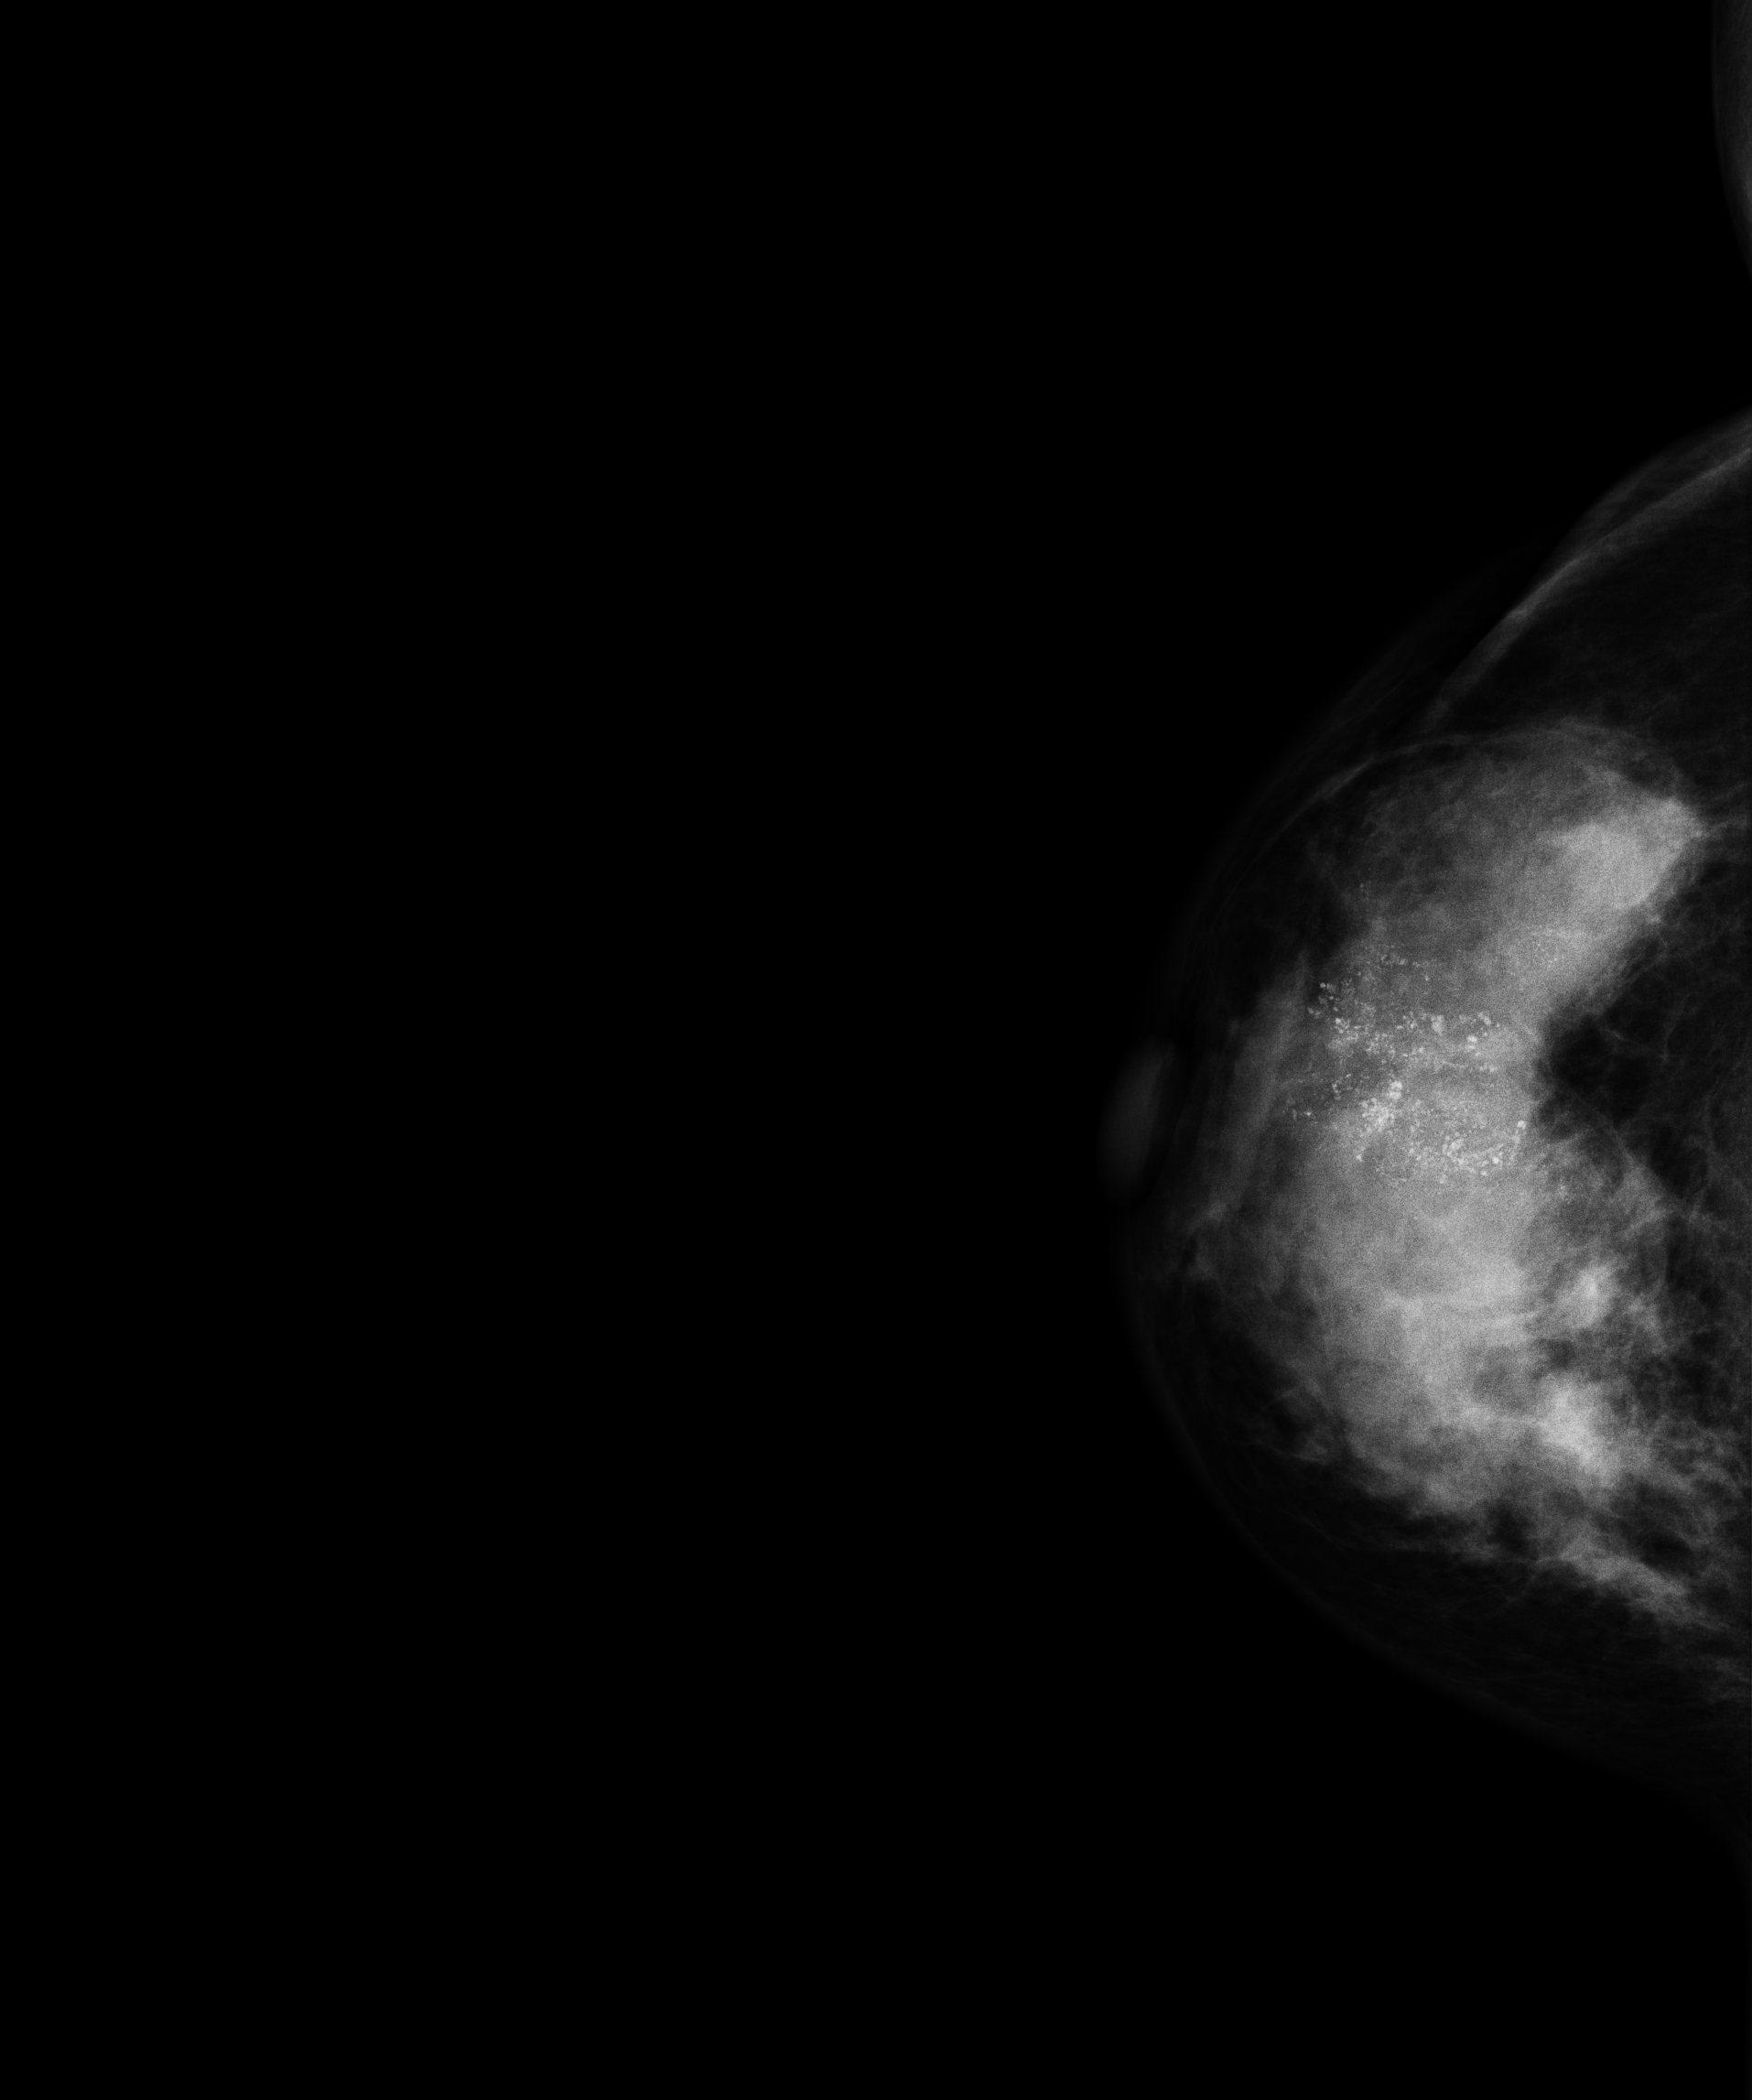
Right-breast mammogram, MLO. 37-year-old patient.
This breast has calcifications, pathology-confirmed malignant.